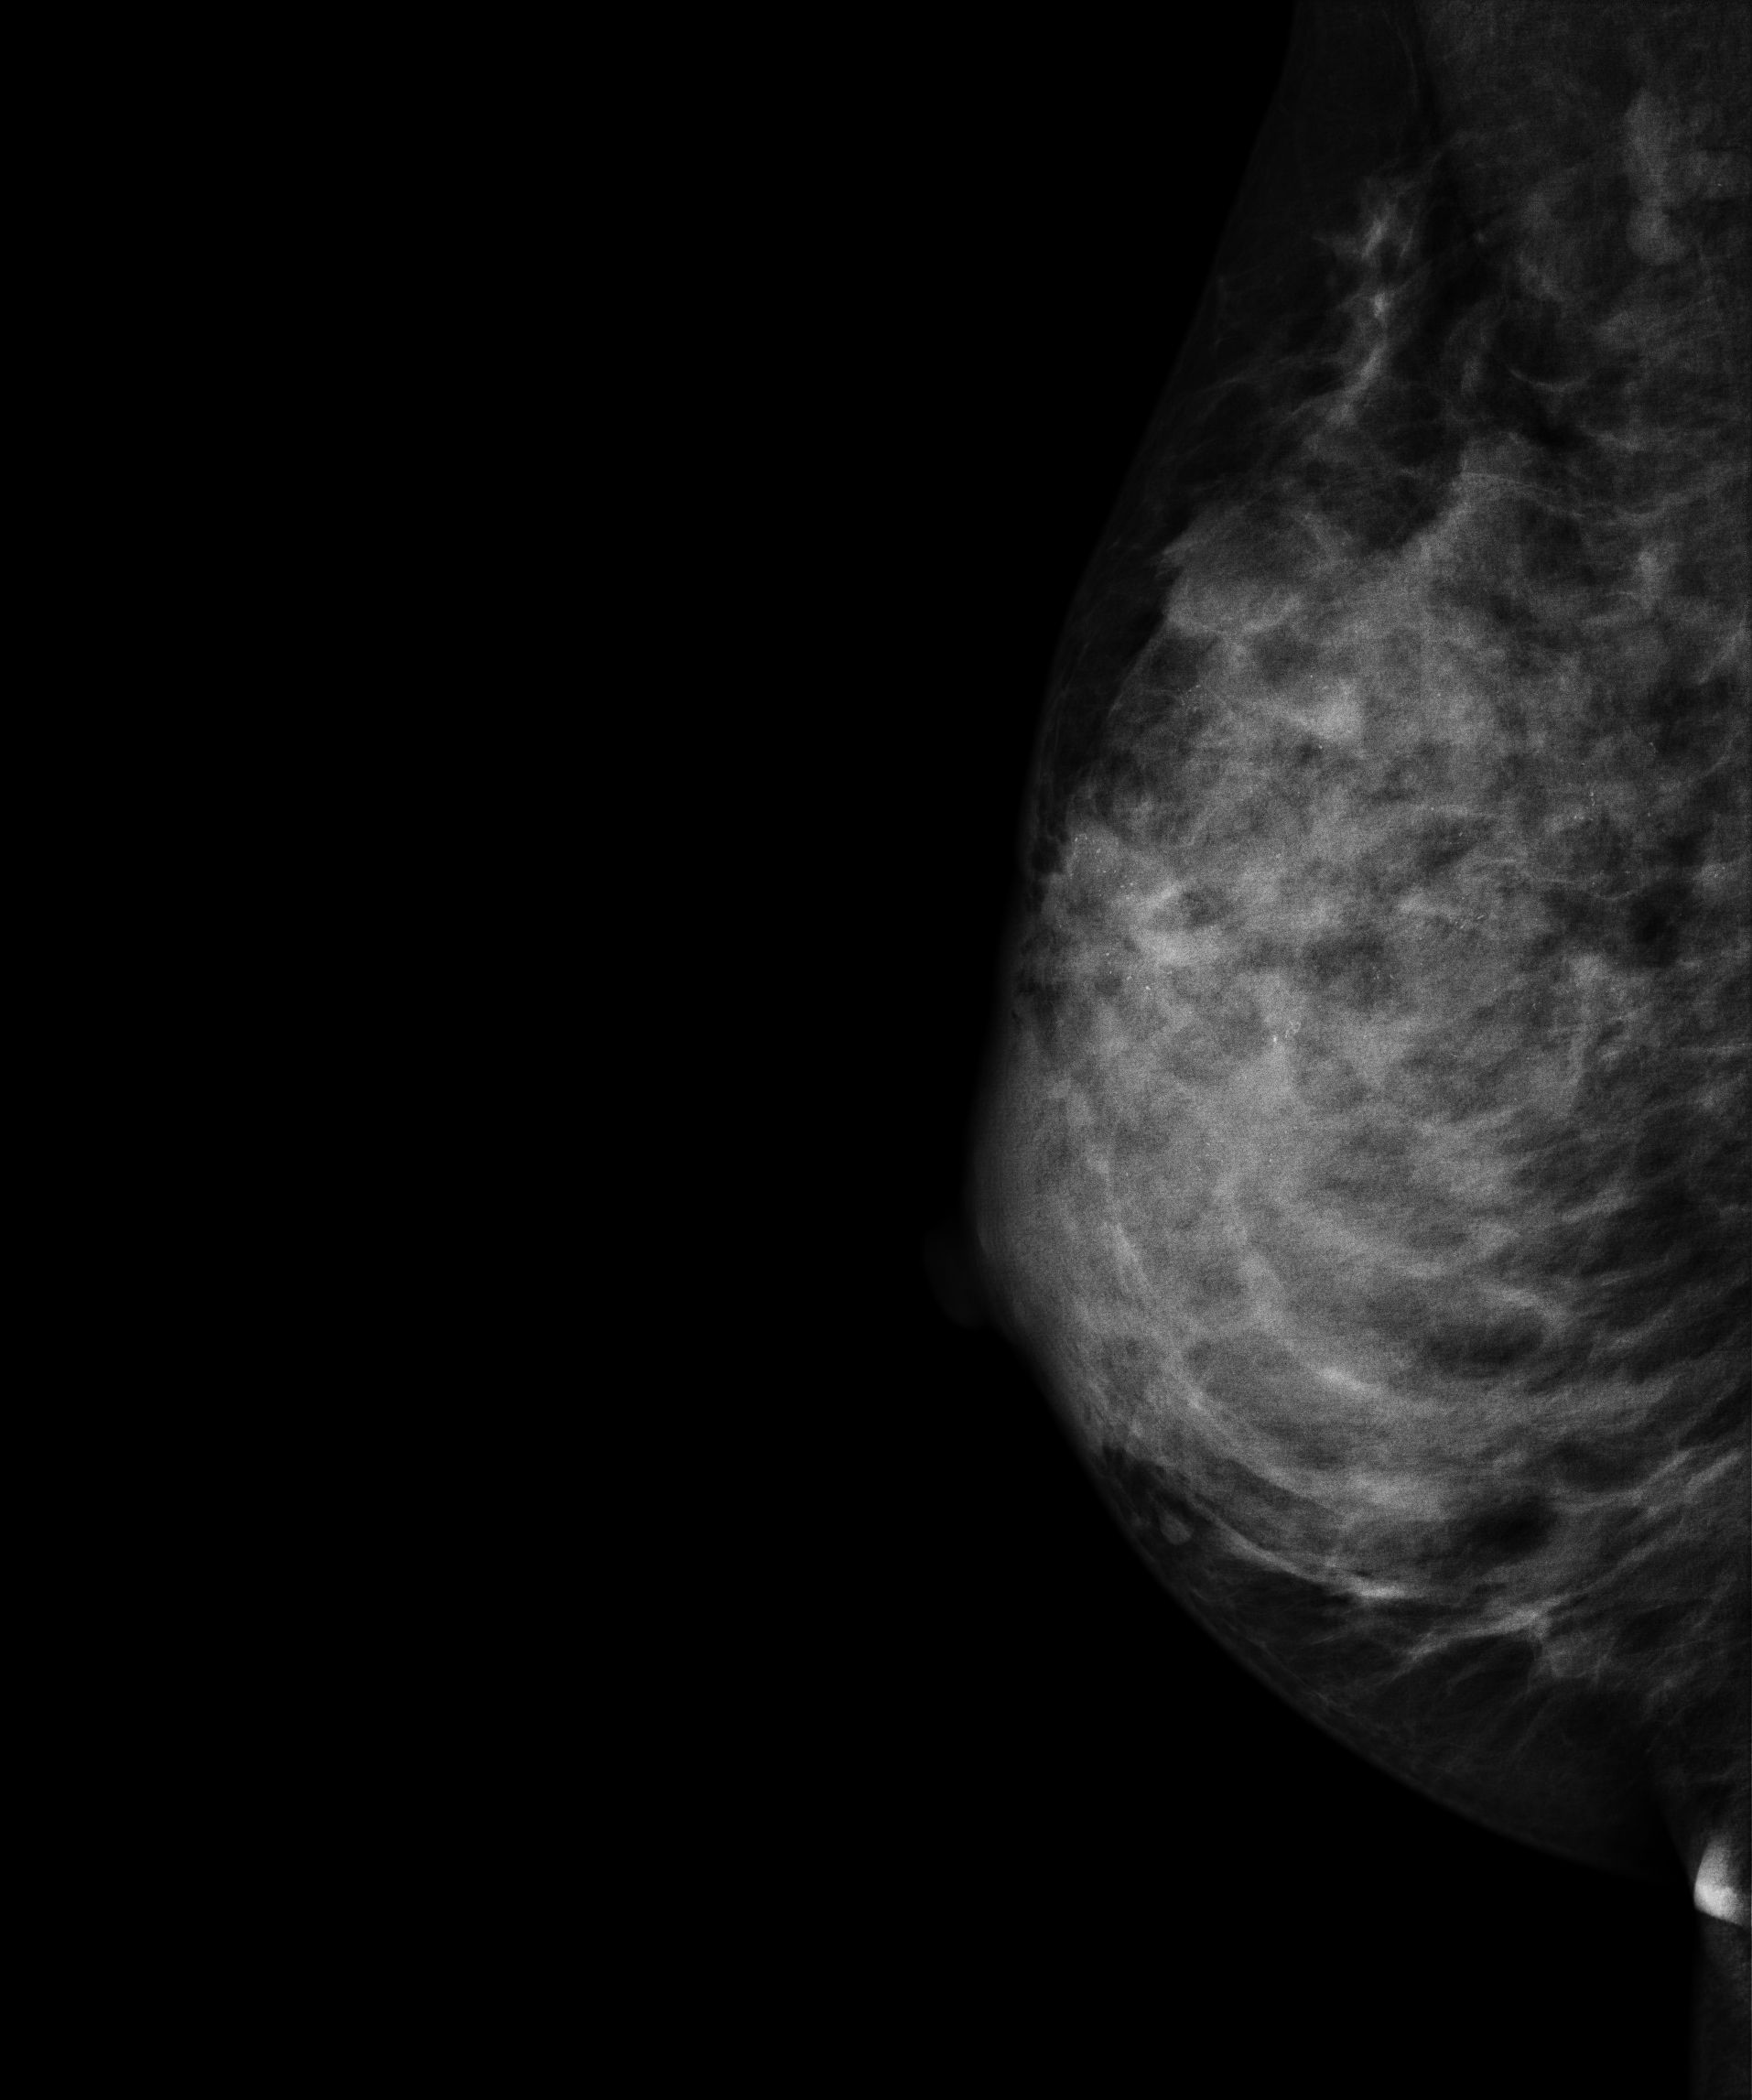
MLO mammogram of the right breast. 41 y/o patient.
This breast has calcifications, pathology-confirmed malignant.